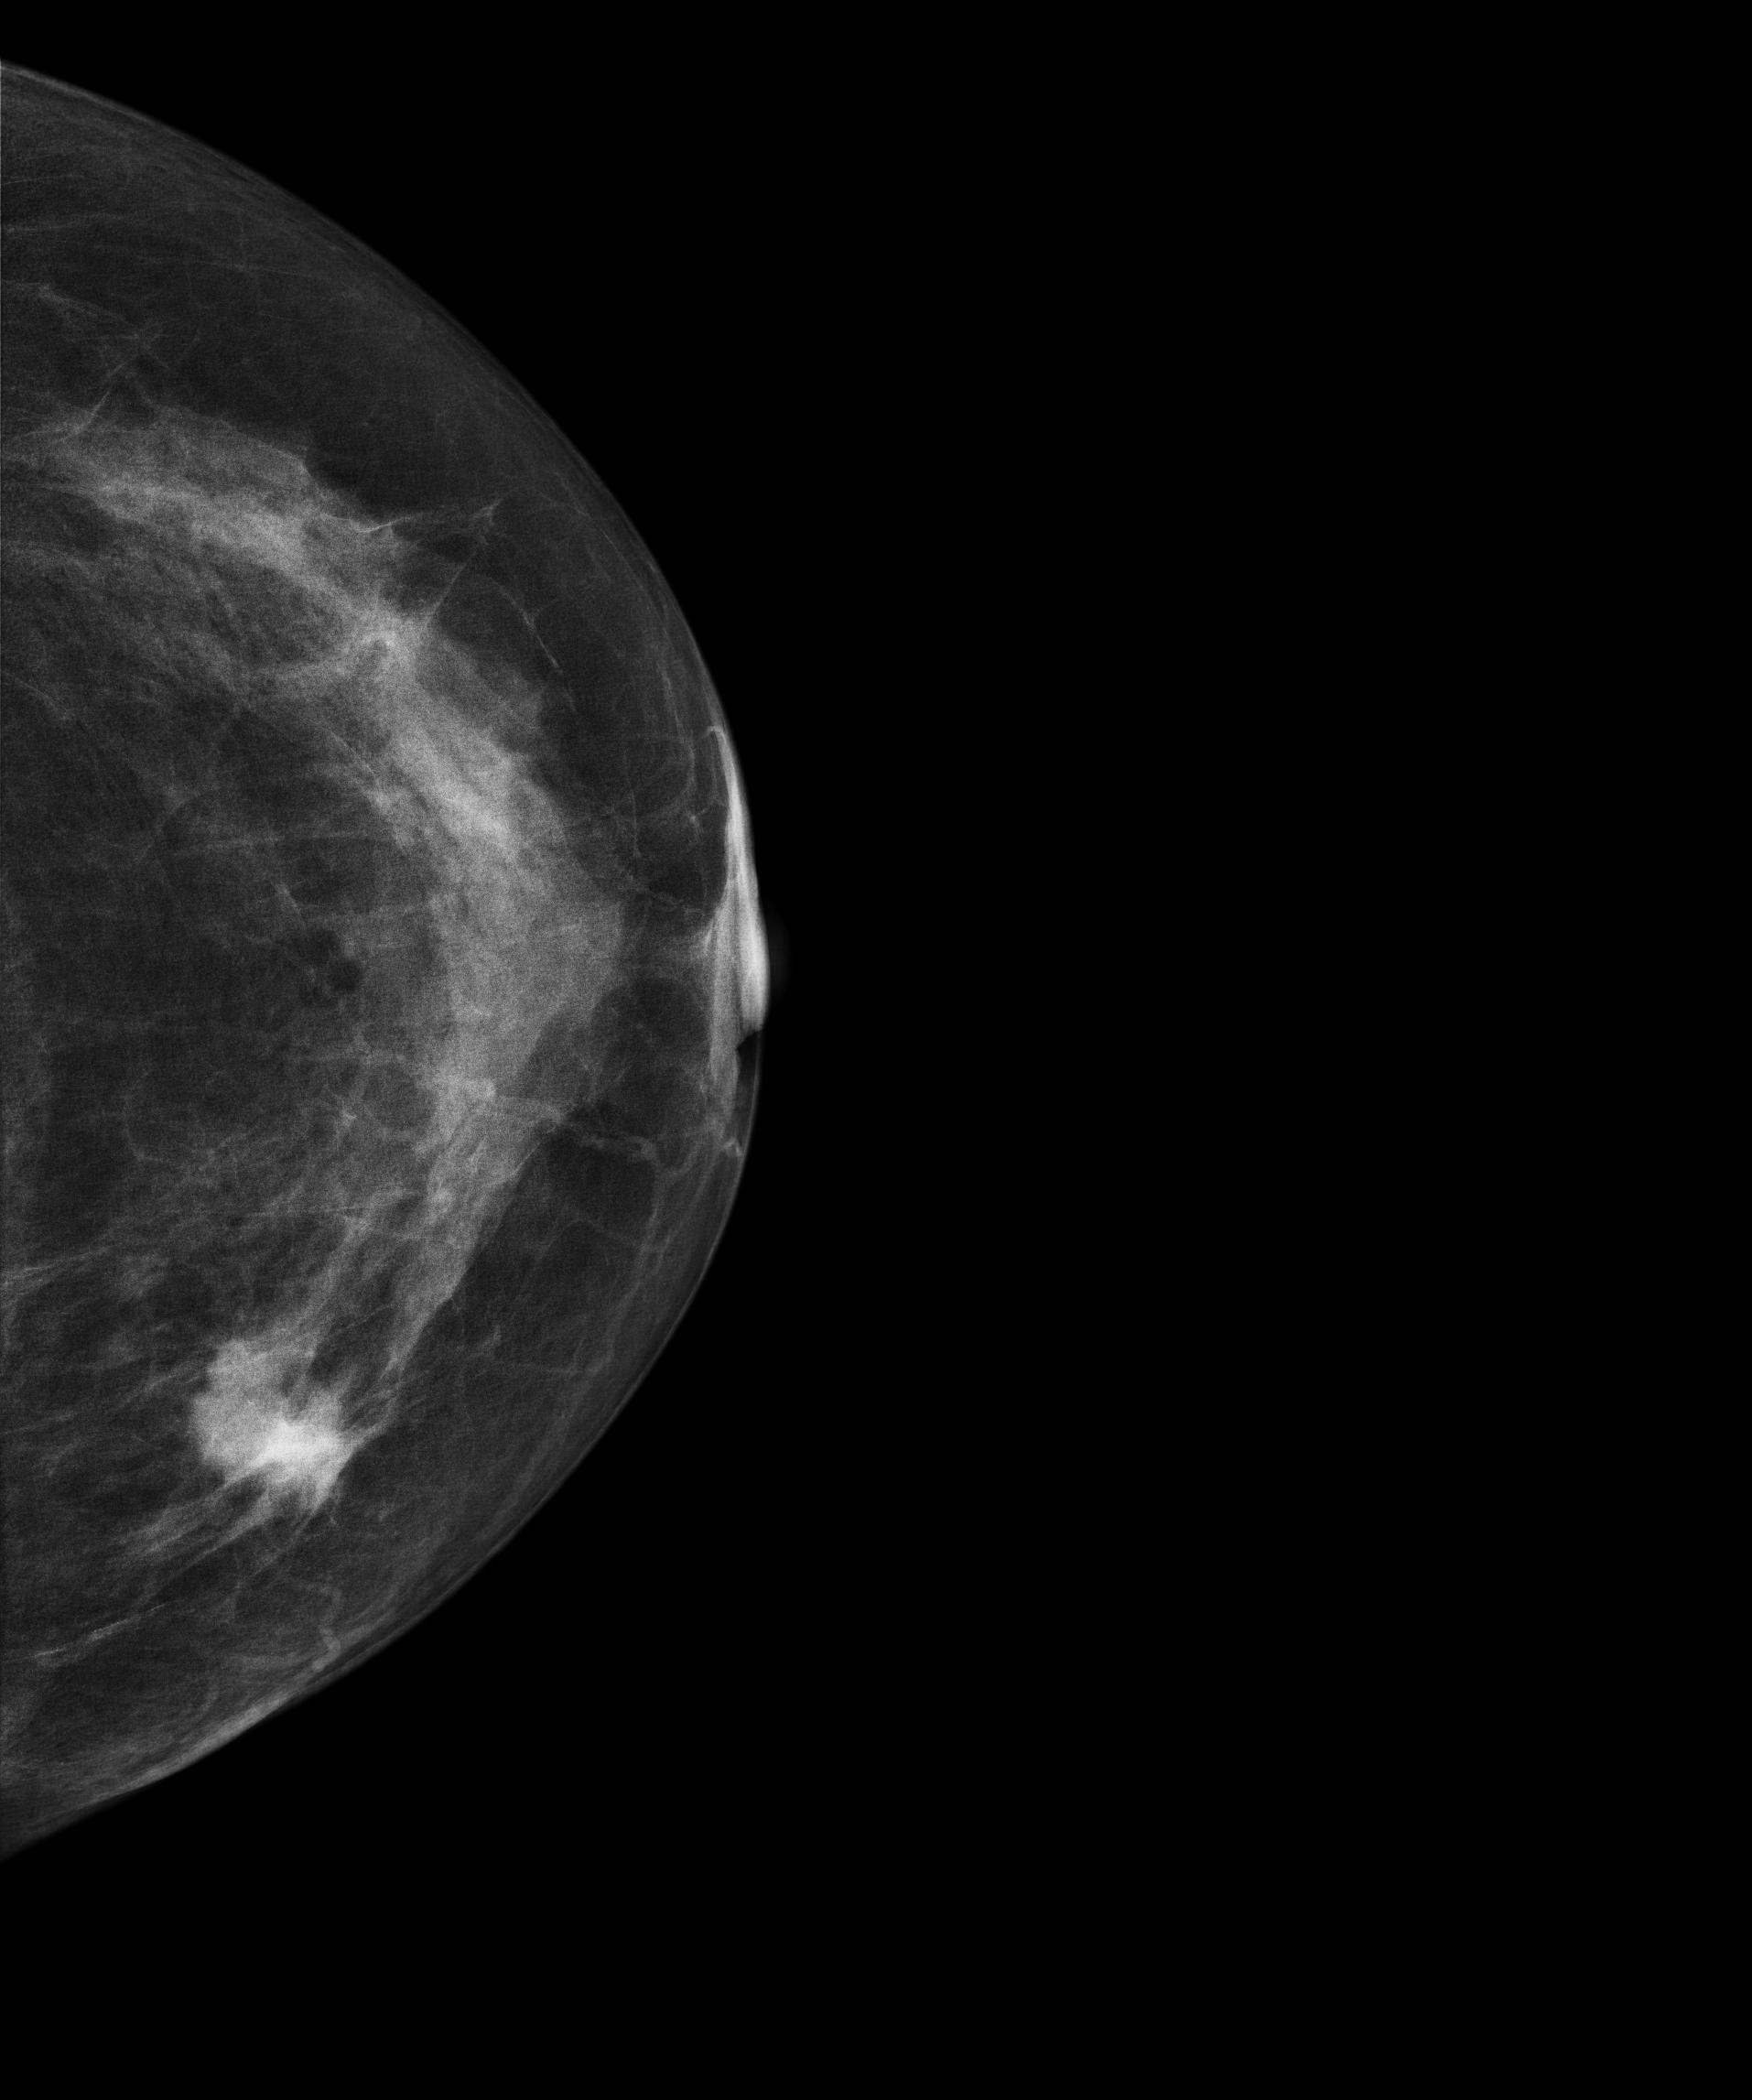
Left-breast mammogram, cranio-caudal. Patient age 59.
This breast has a mass, biopsy-confirmed malignant. Molecular subtype: luminal B.